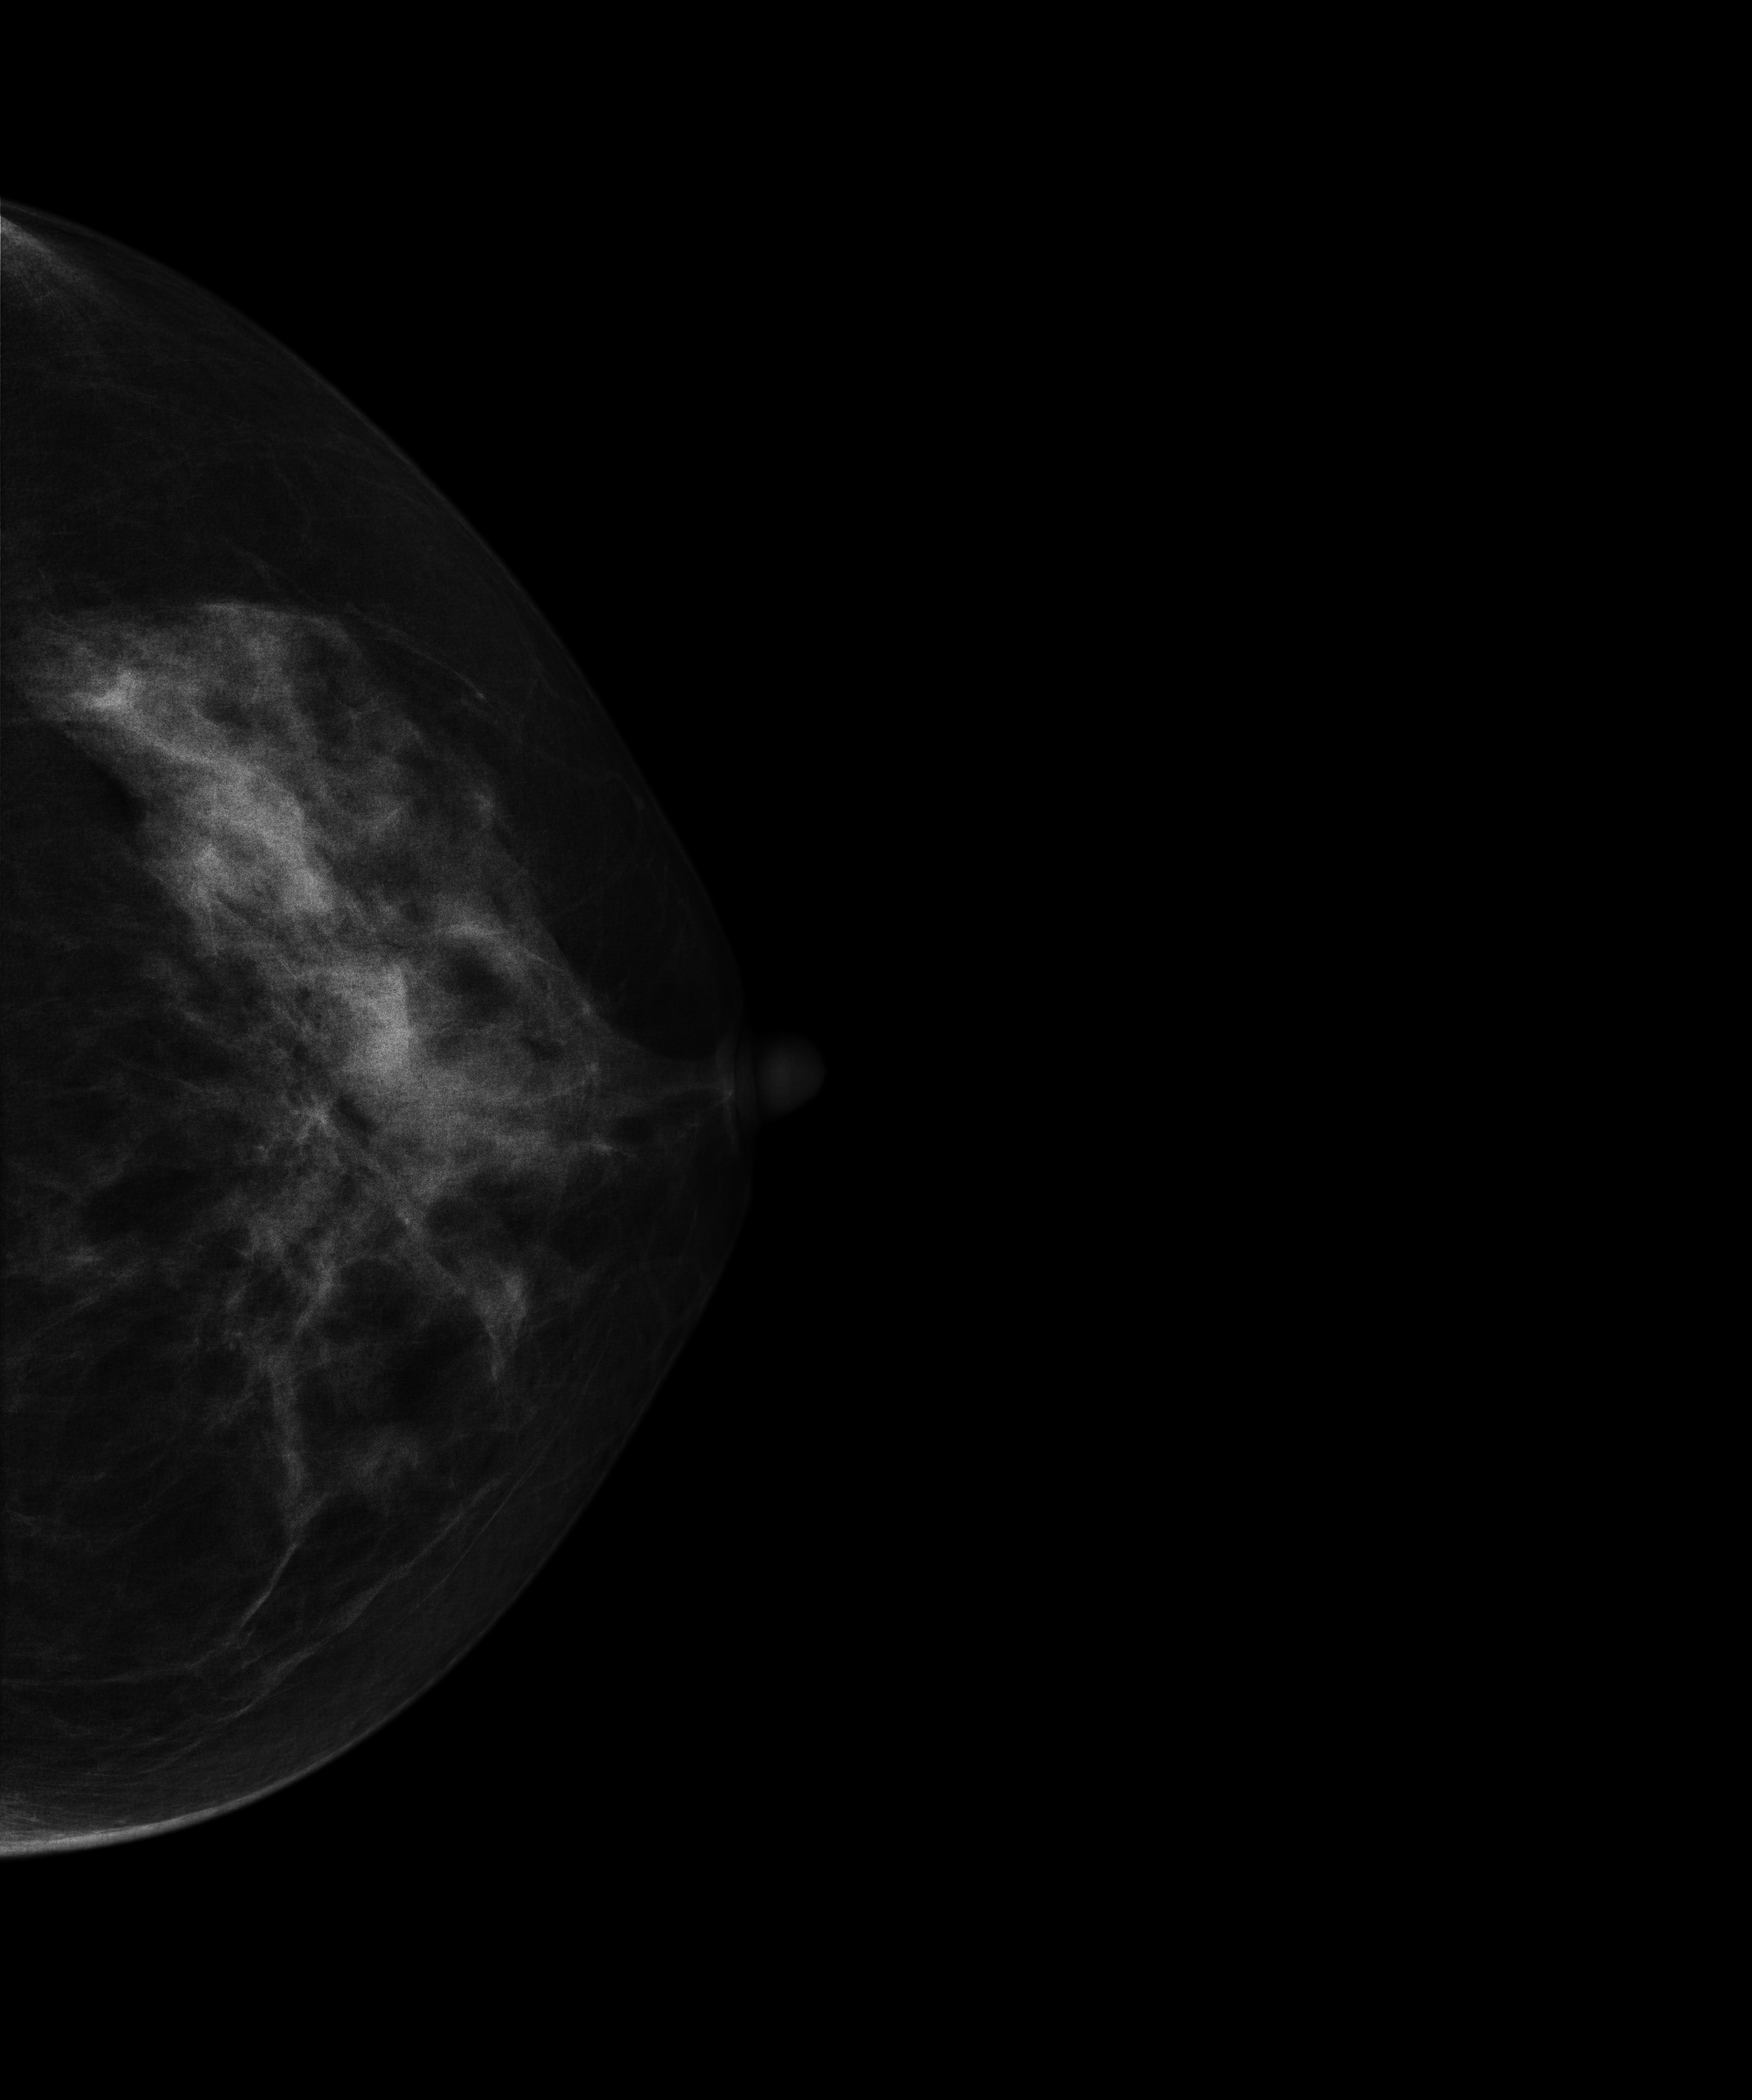
Left-breast mammogram, CC. 51-year-old patient.
Contralateral breast — no documented abnormality on this side.